Mammogram, left breast, cranio-caudal view. 43-year-old patient.
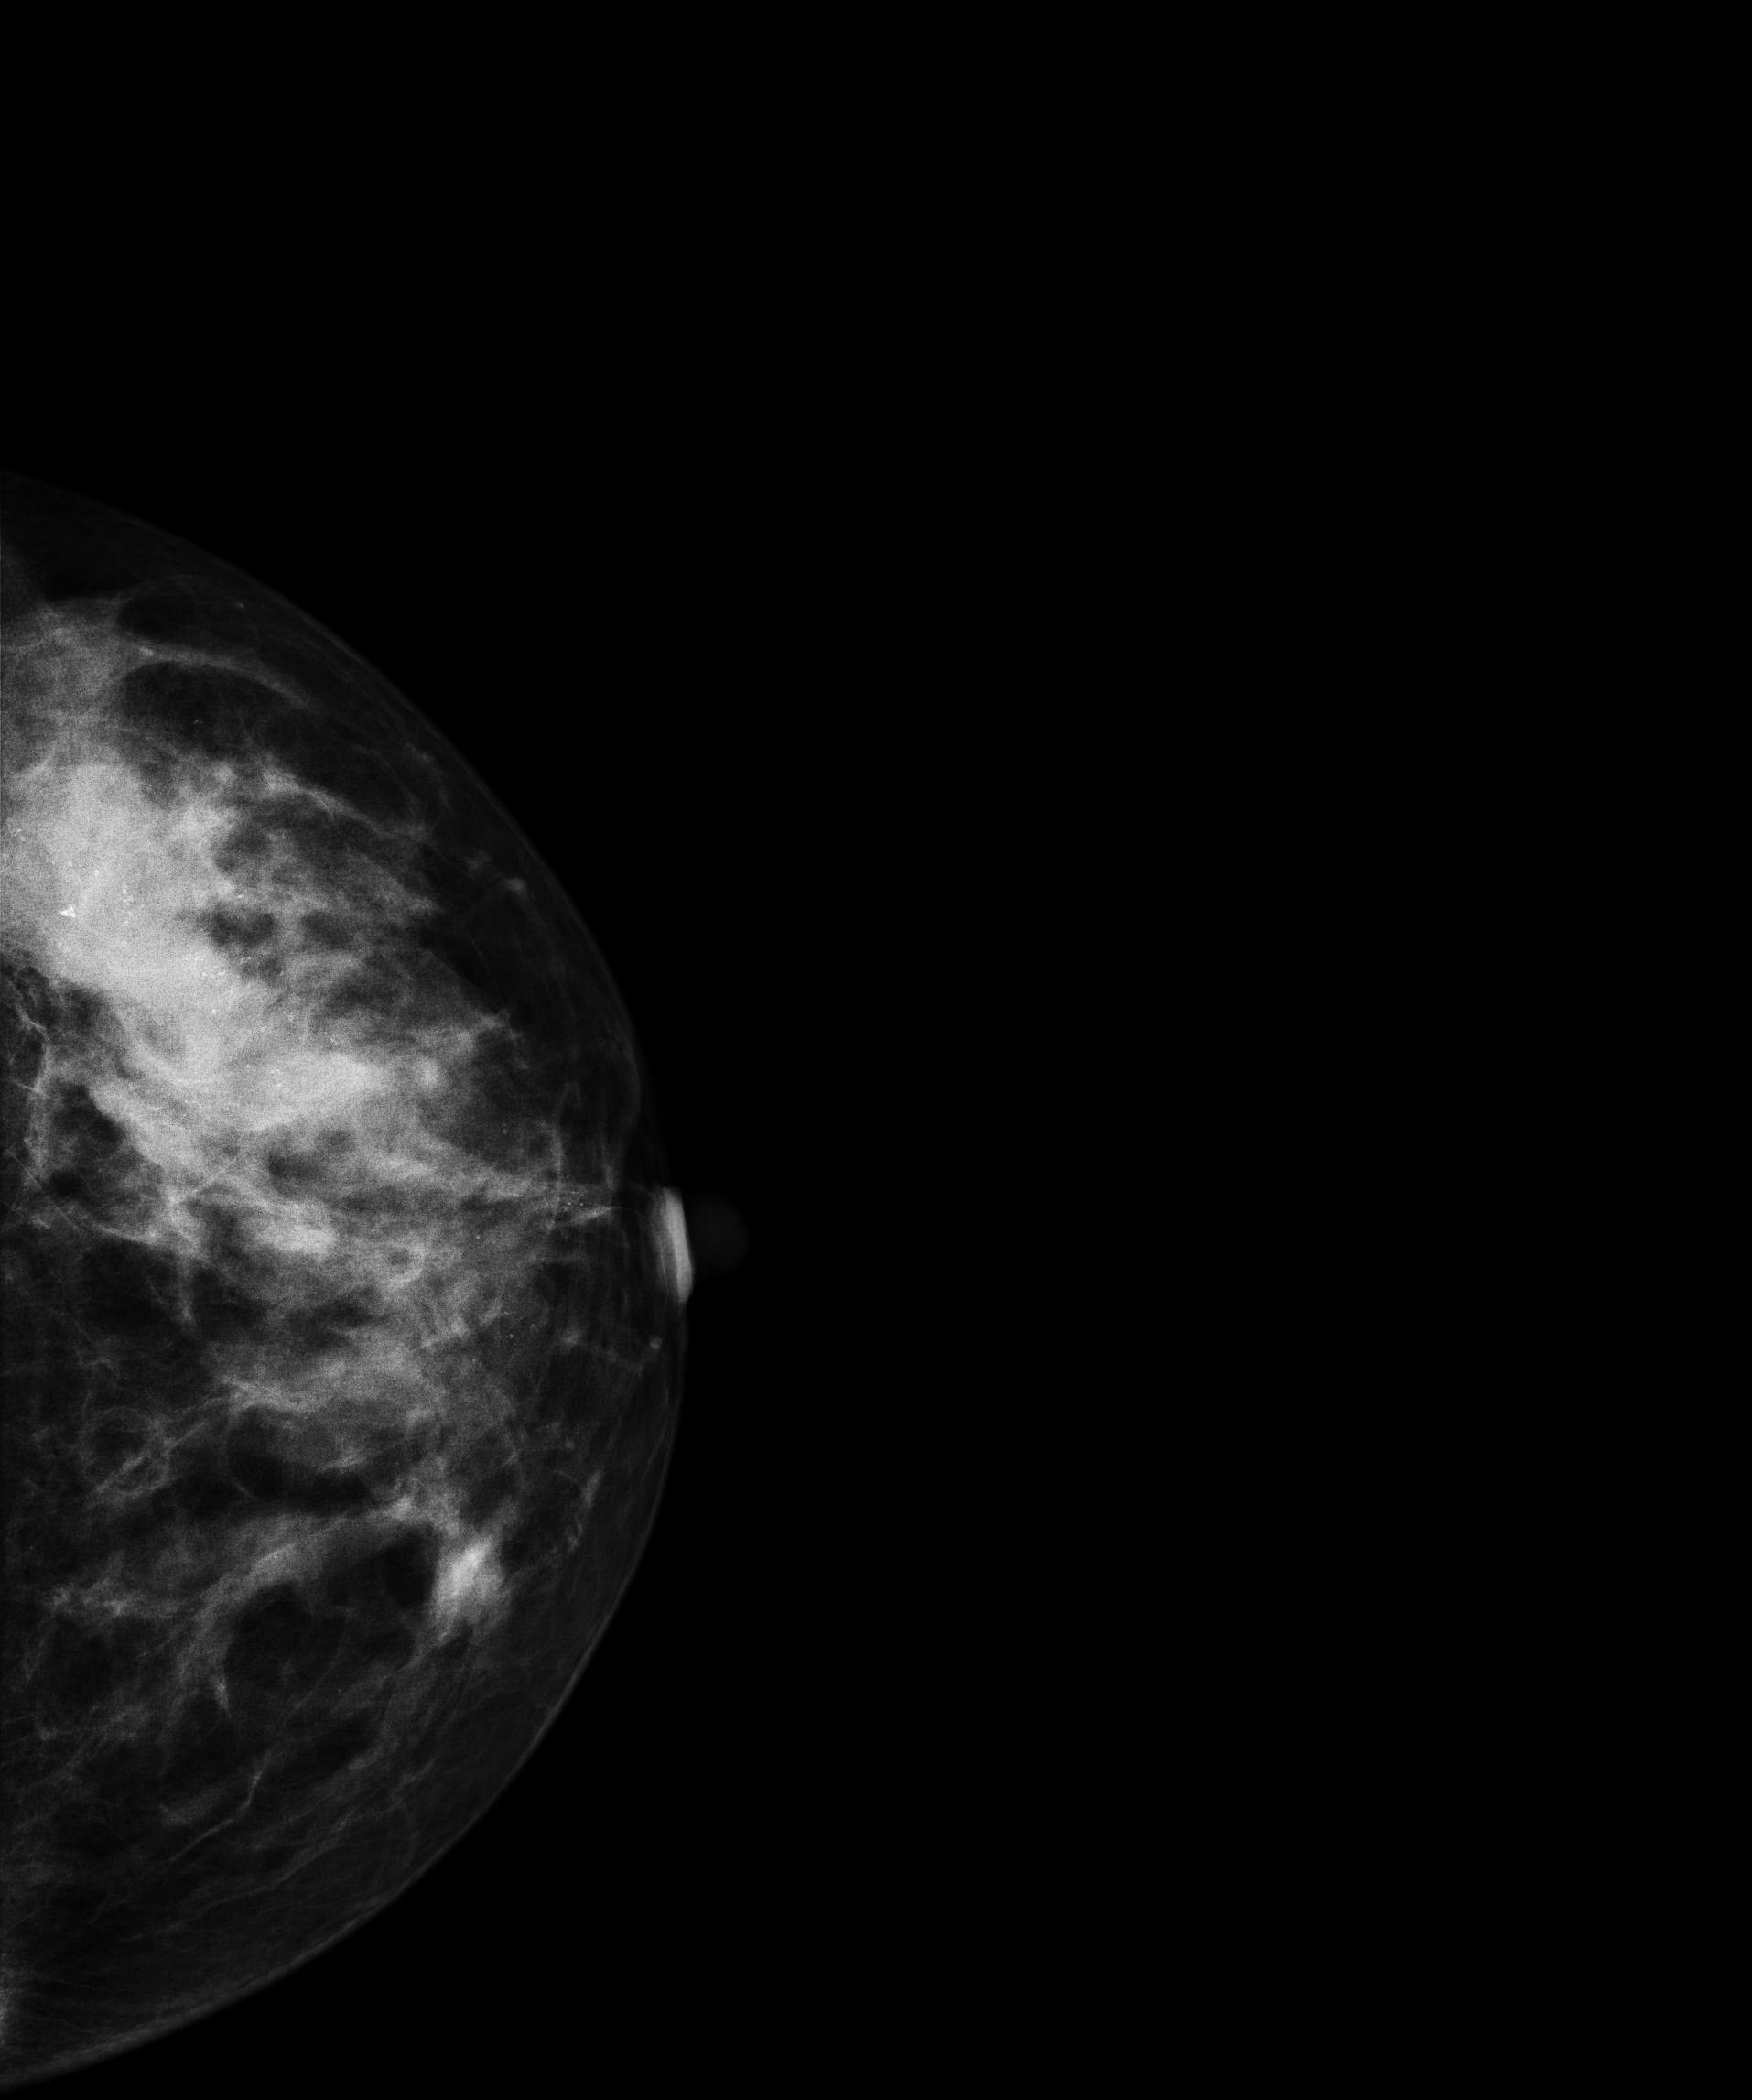
This breast has a mass and calcifications, biopsy-proven malignant. Molecular subtype: HER2-enriched.